MLO mammogram of the left breast. Patient age 50.
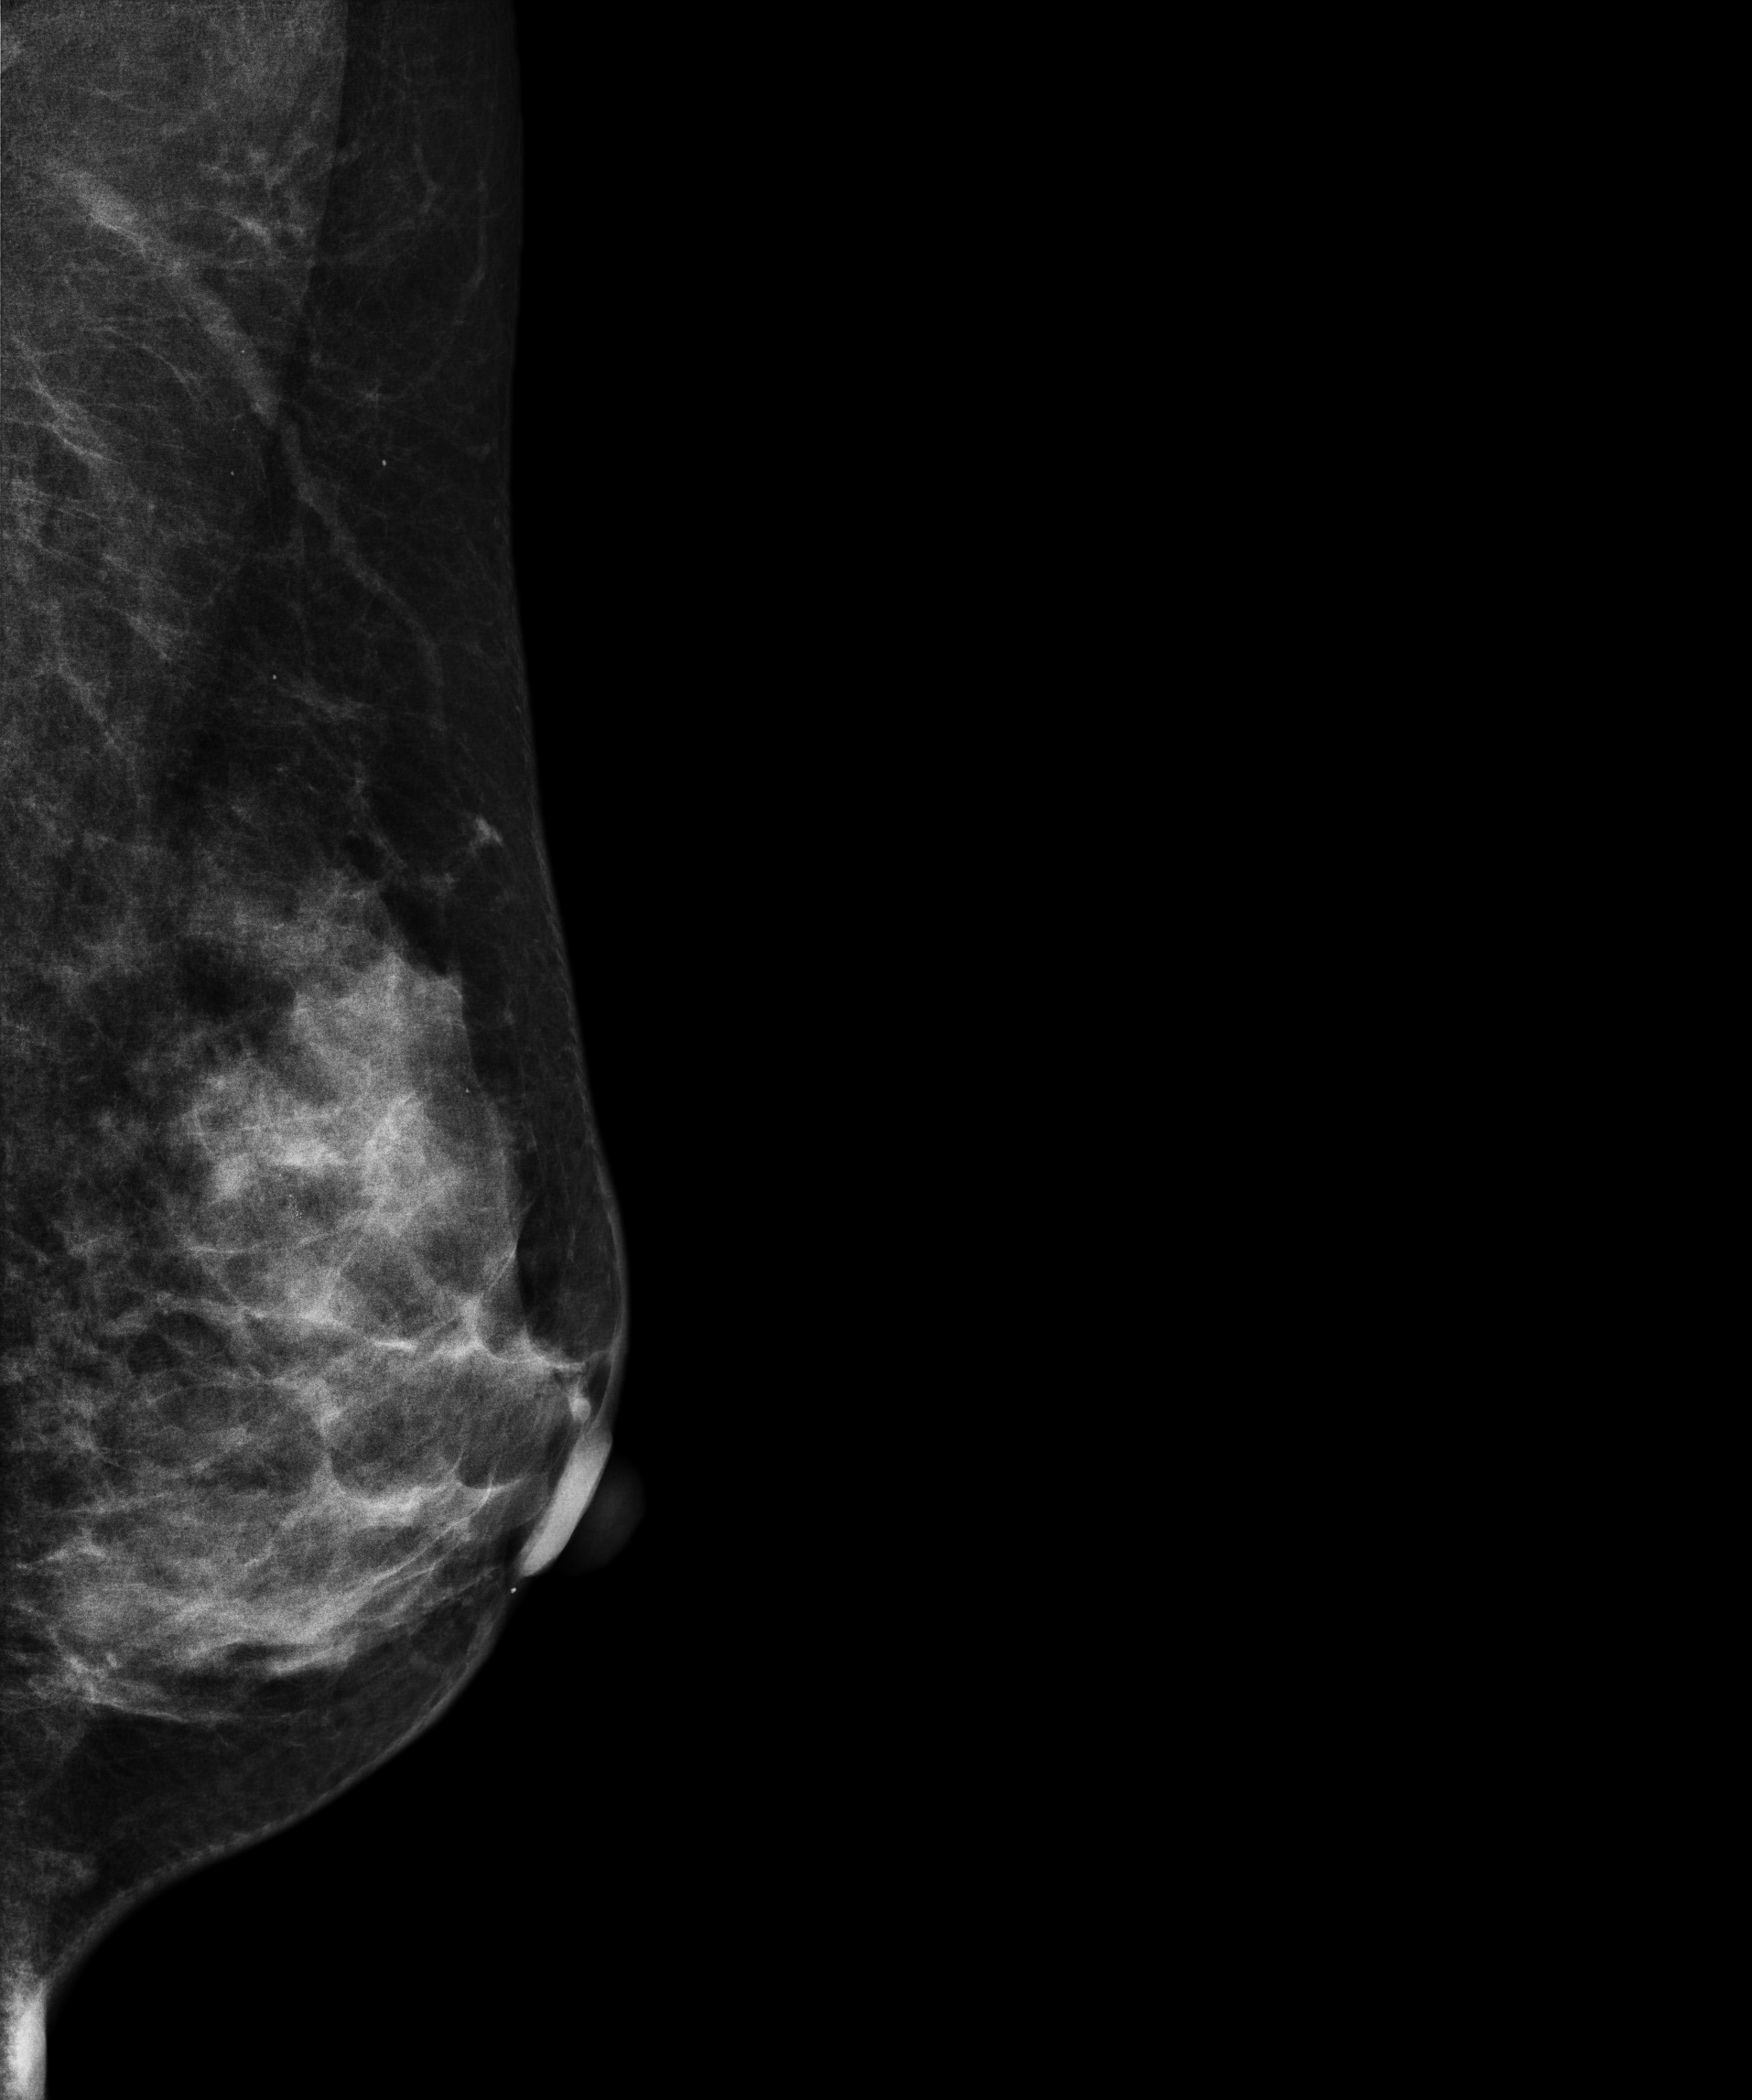
This breast has calcifications, biopsy-confirmed malignant.